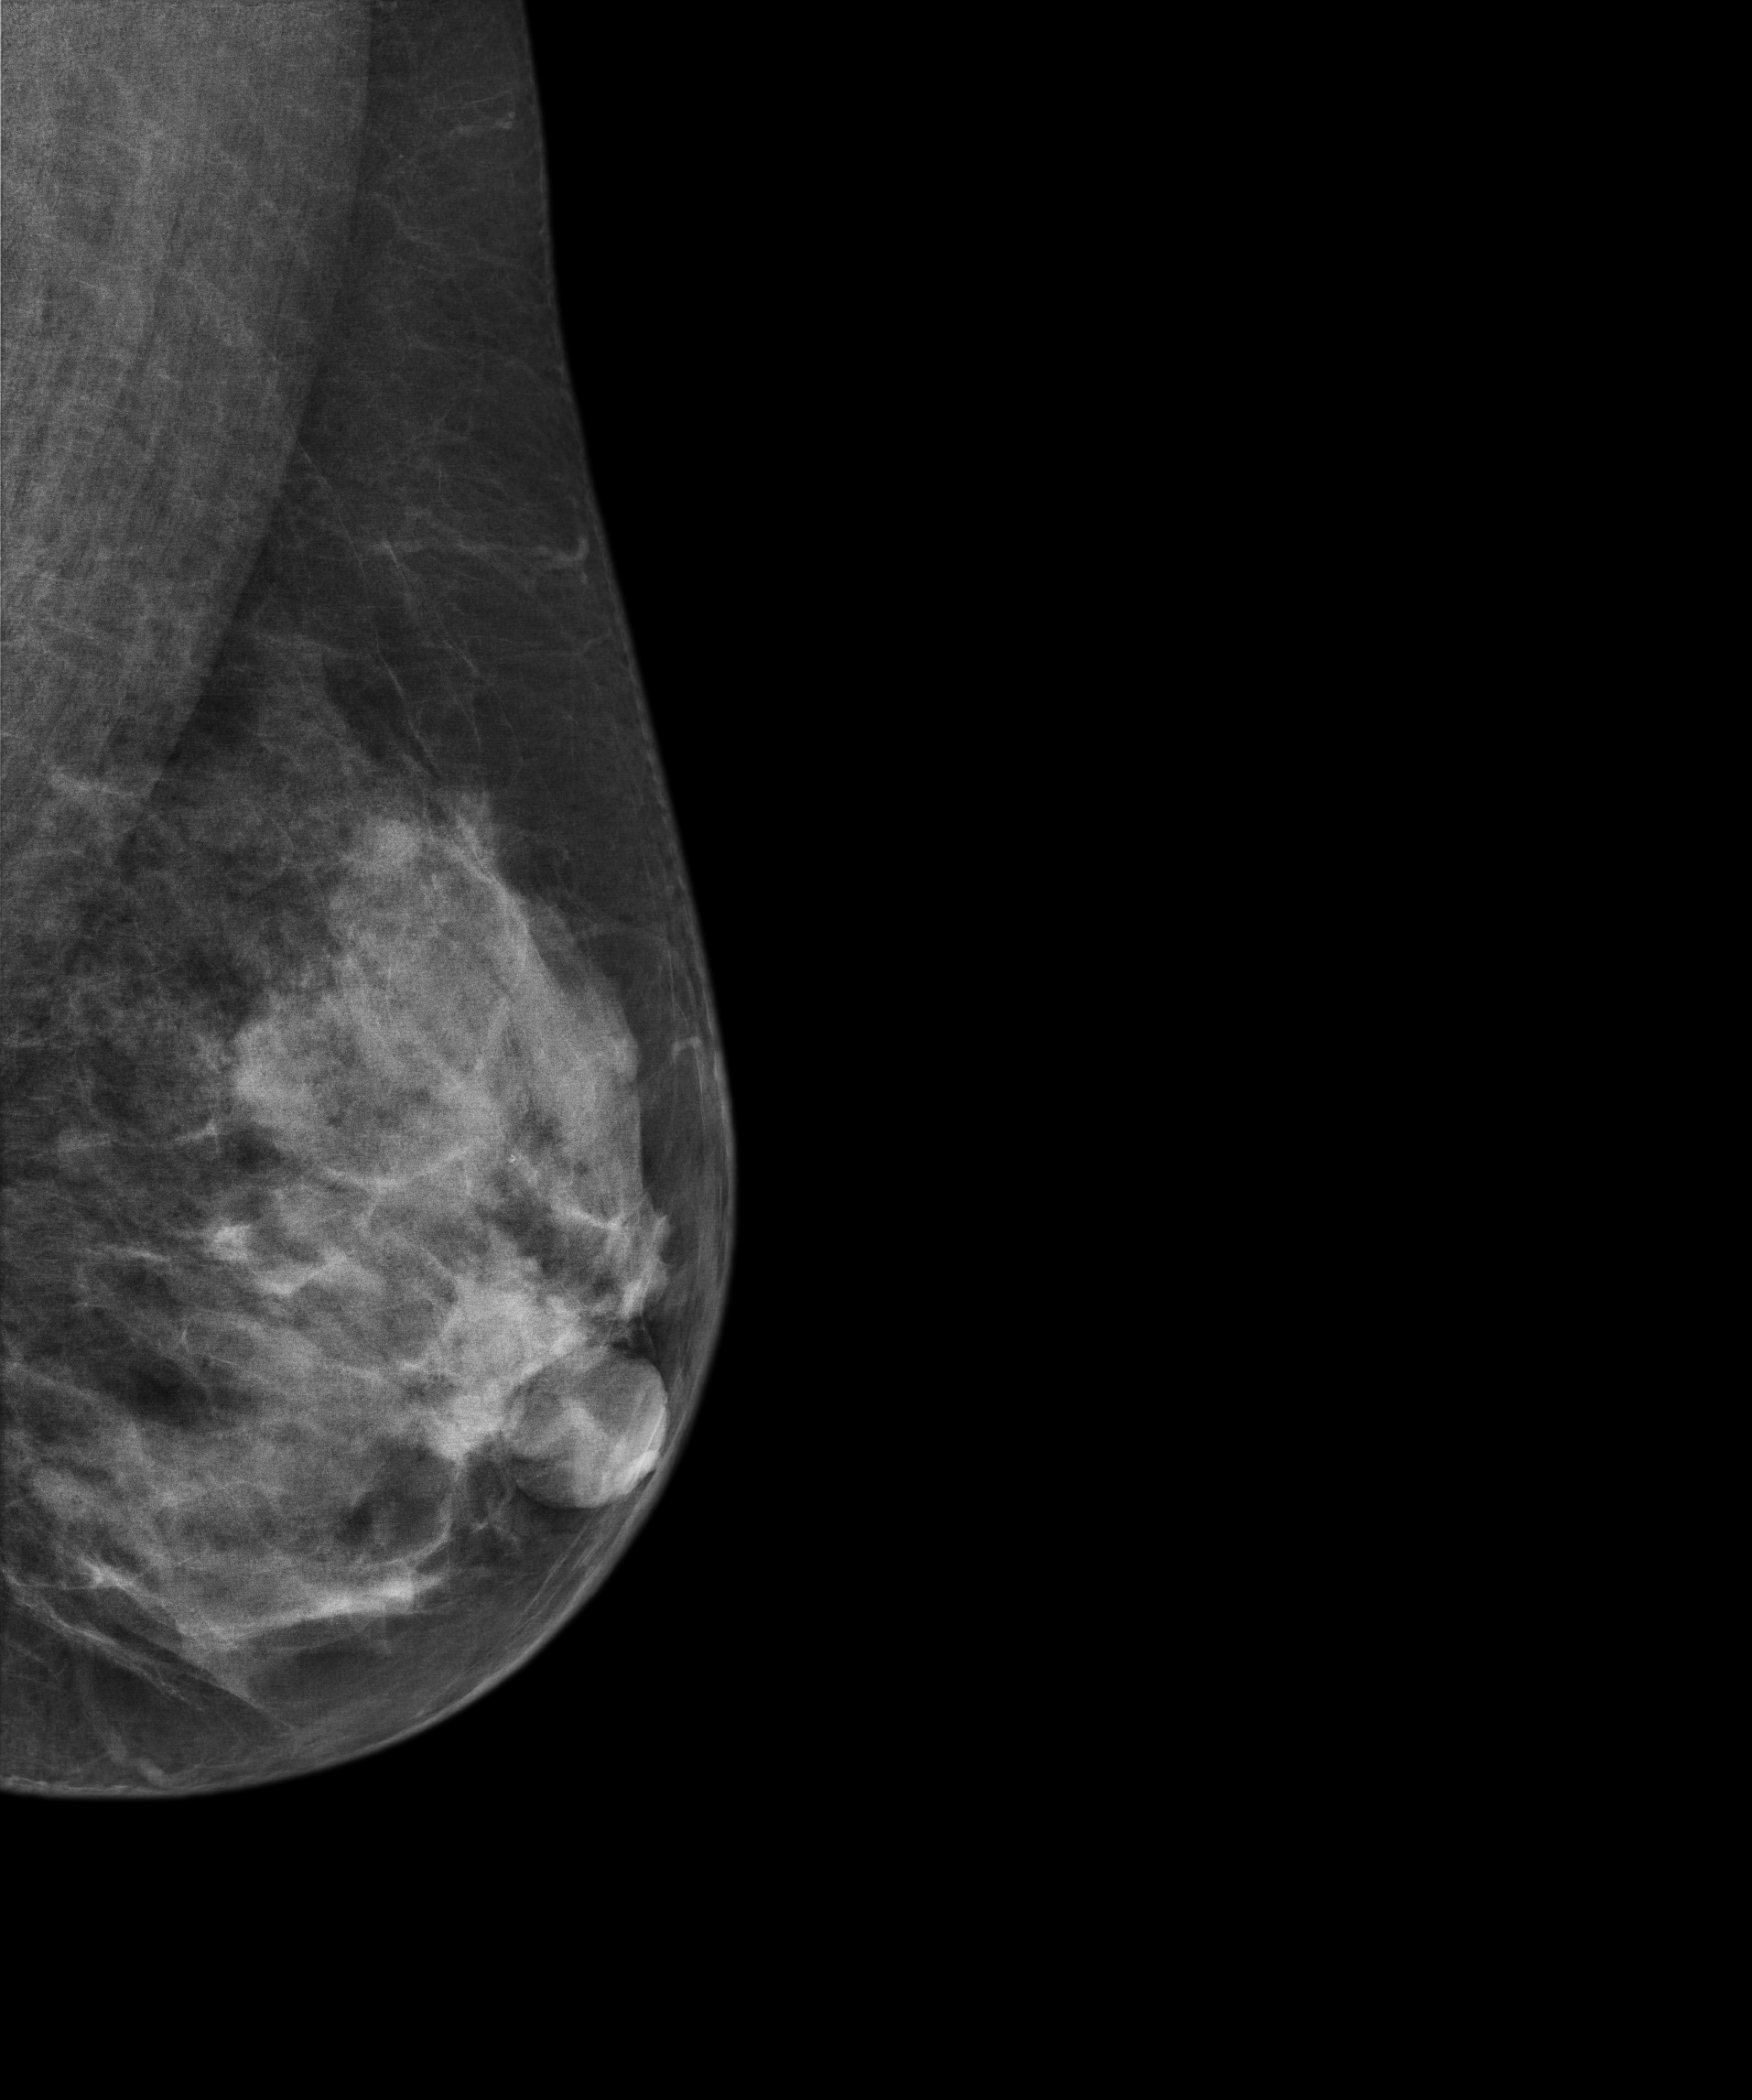
Mammogram — left MLO. 49 y/o patient.
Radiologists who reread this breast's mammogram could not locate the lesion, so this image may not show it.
This breast has a mass, histologically confirmed benign.